Mammogram — right cranio-caudal. 53-year-old patient.
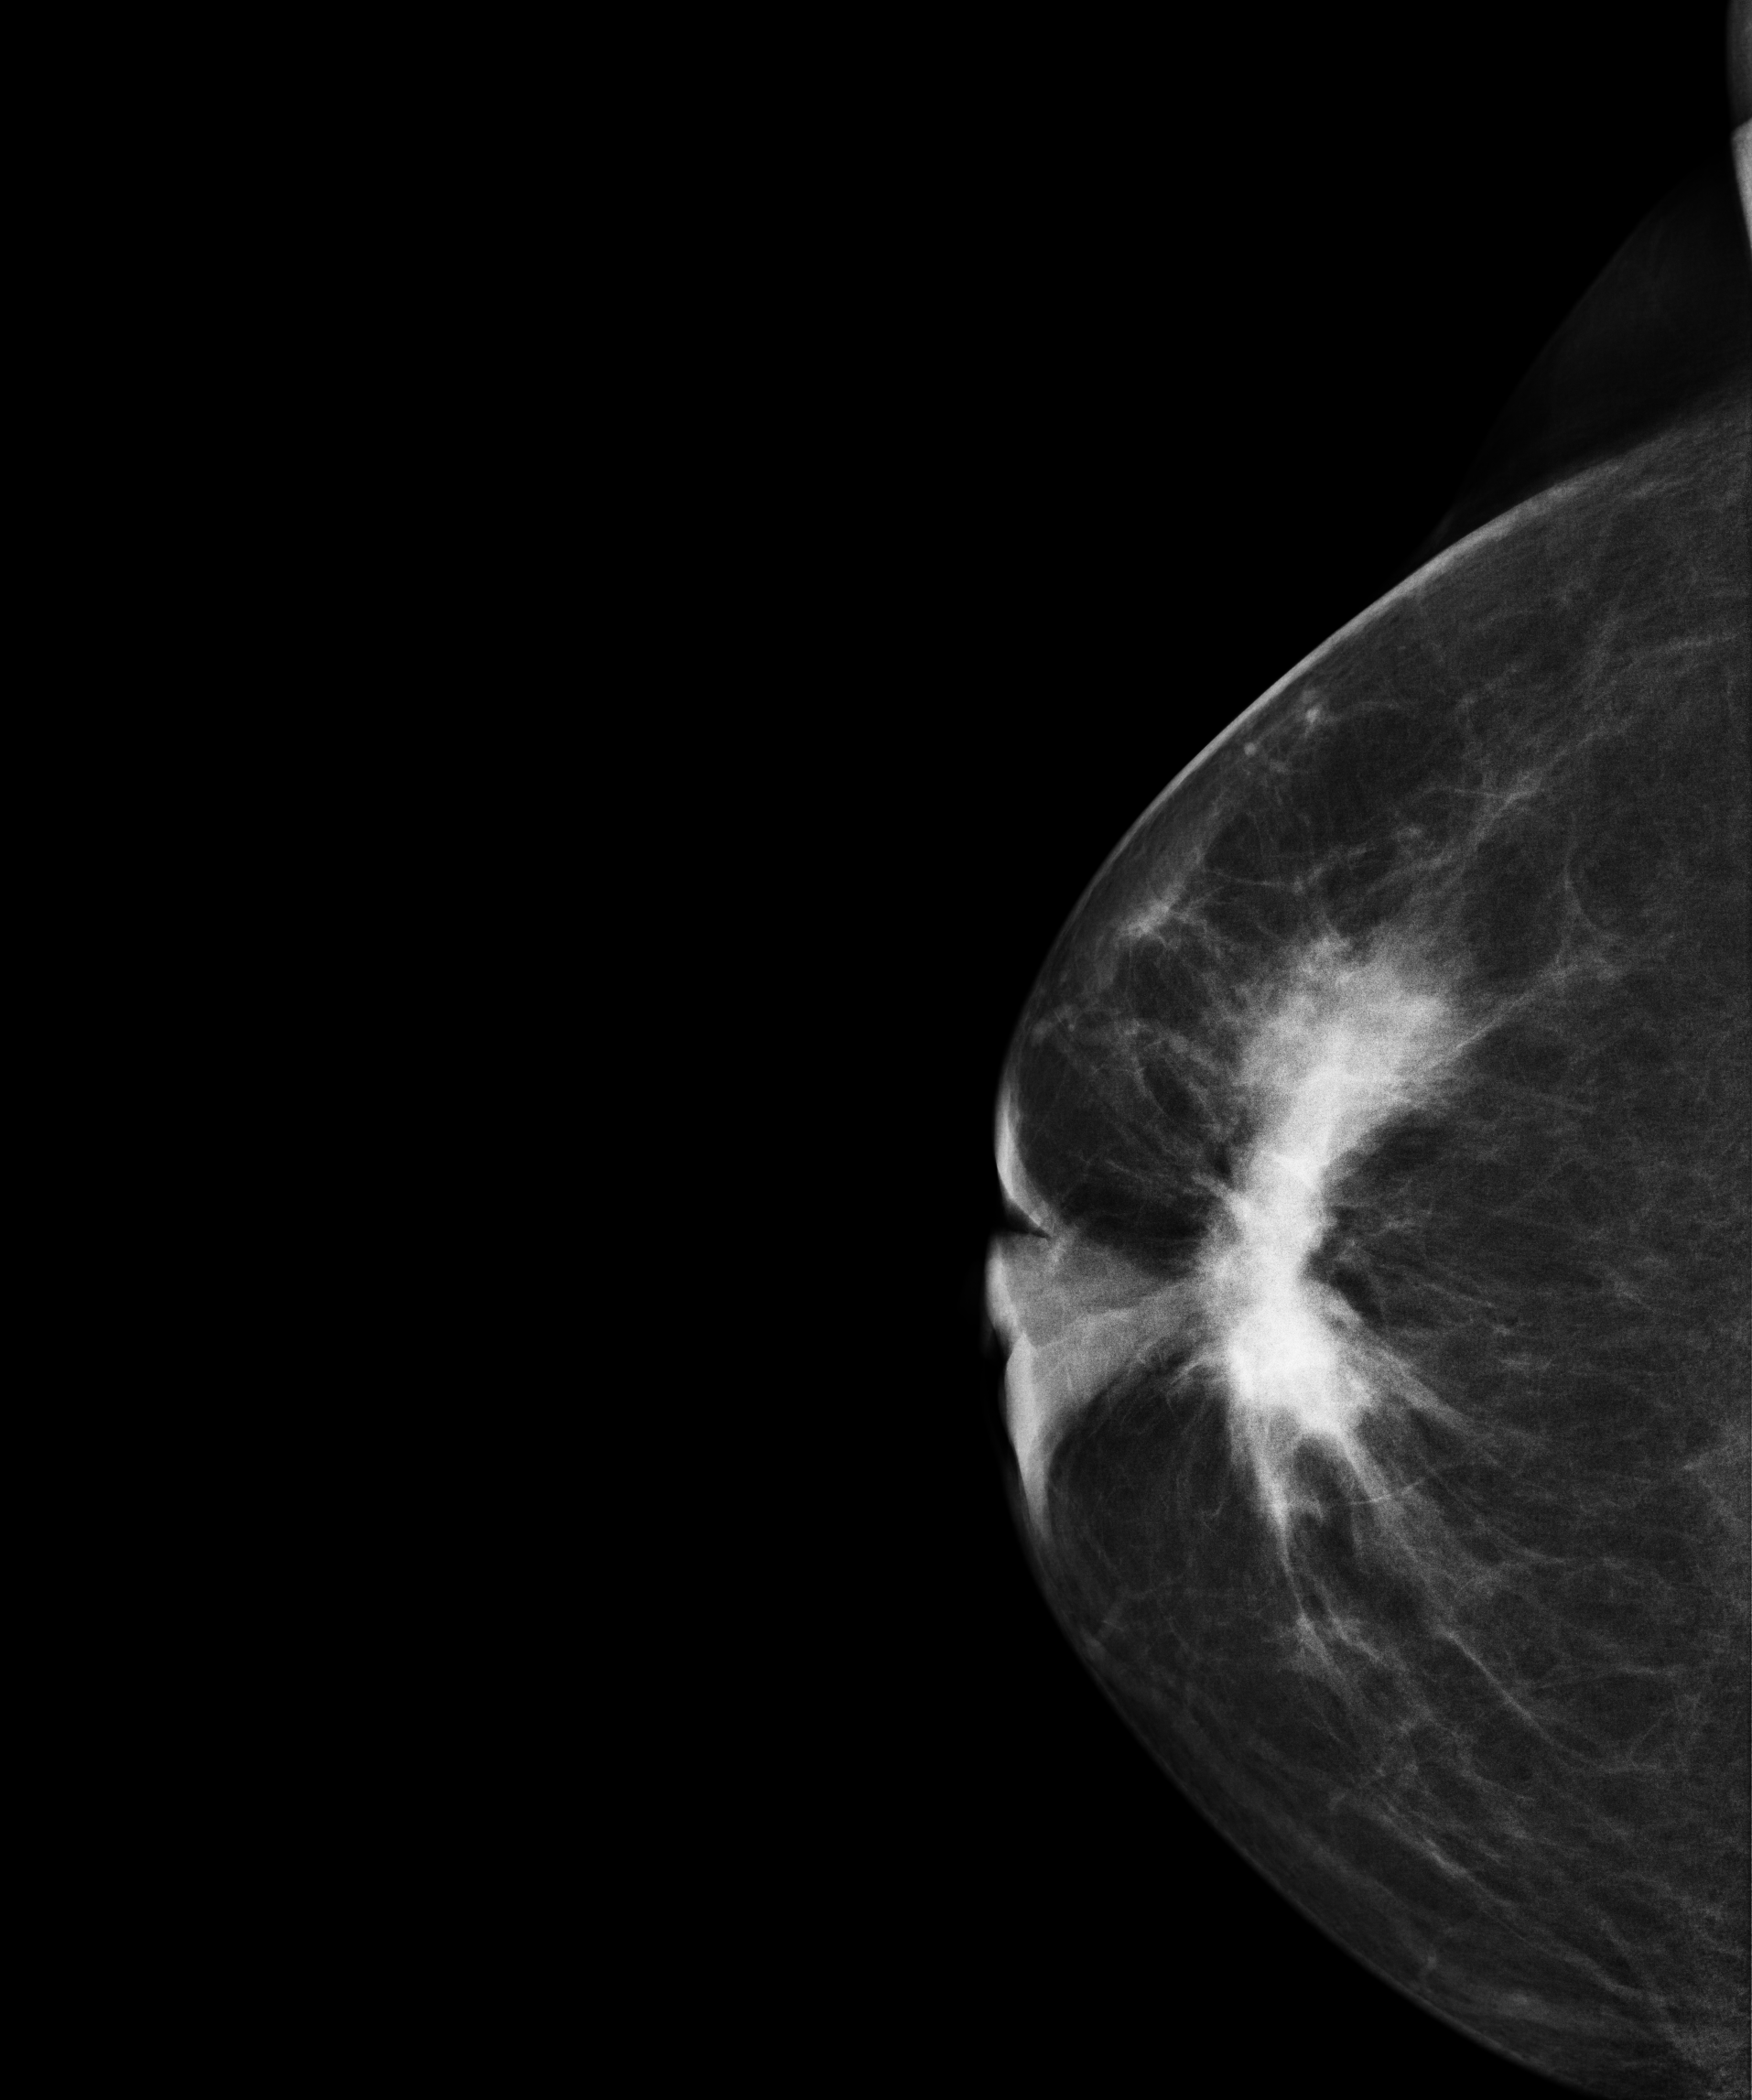
This breast has a mass, pathology-confirmed malignant. Molecular subtype: luminal A.